Digital mammography. Right breast, cranio-caudal projection. 49-year-old patient.
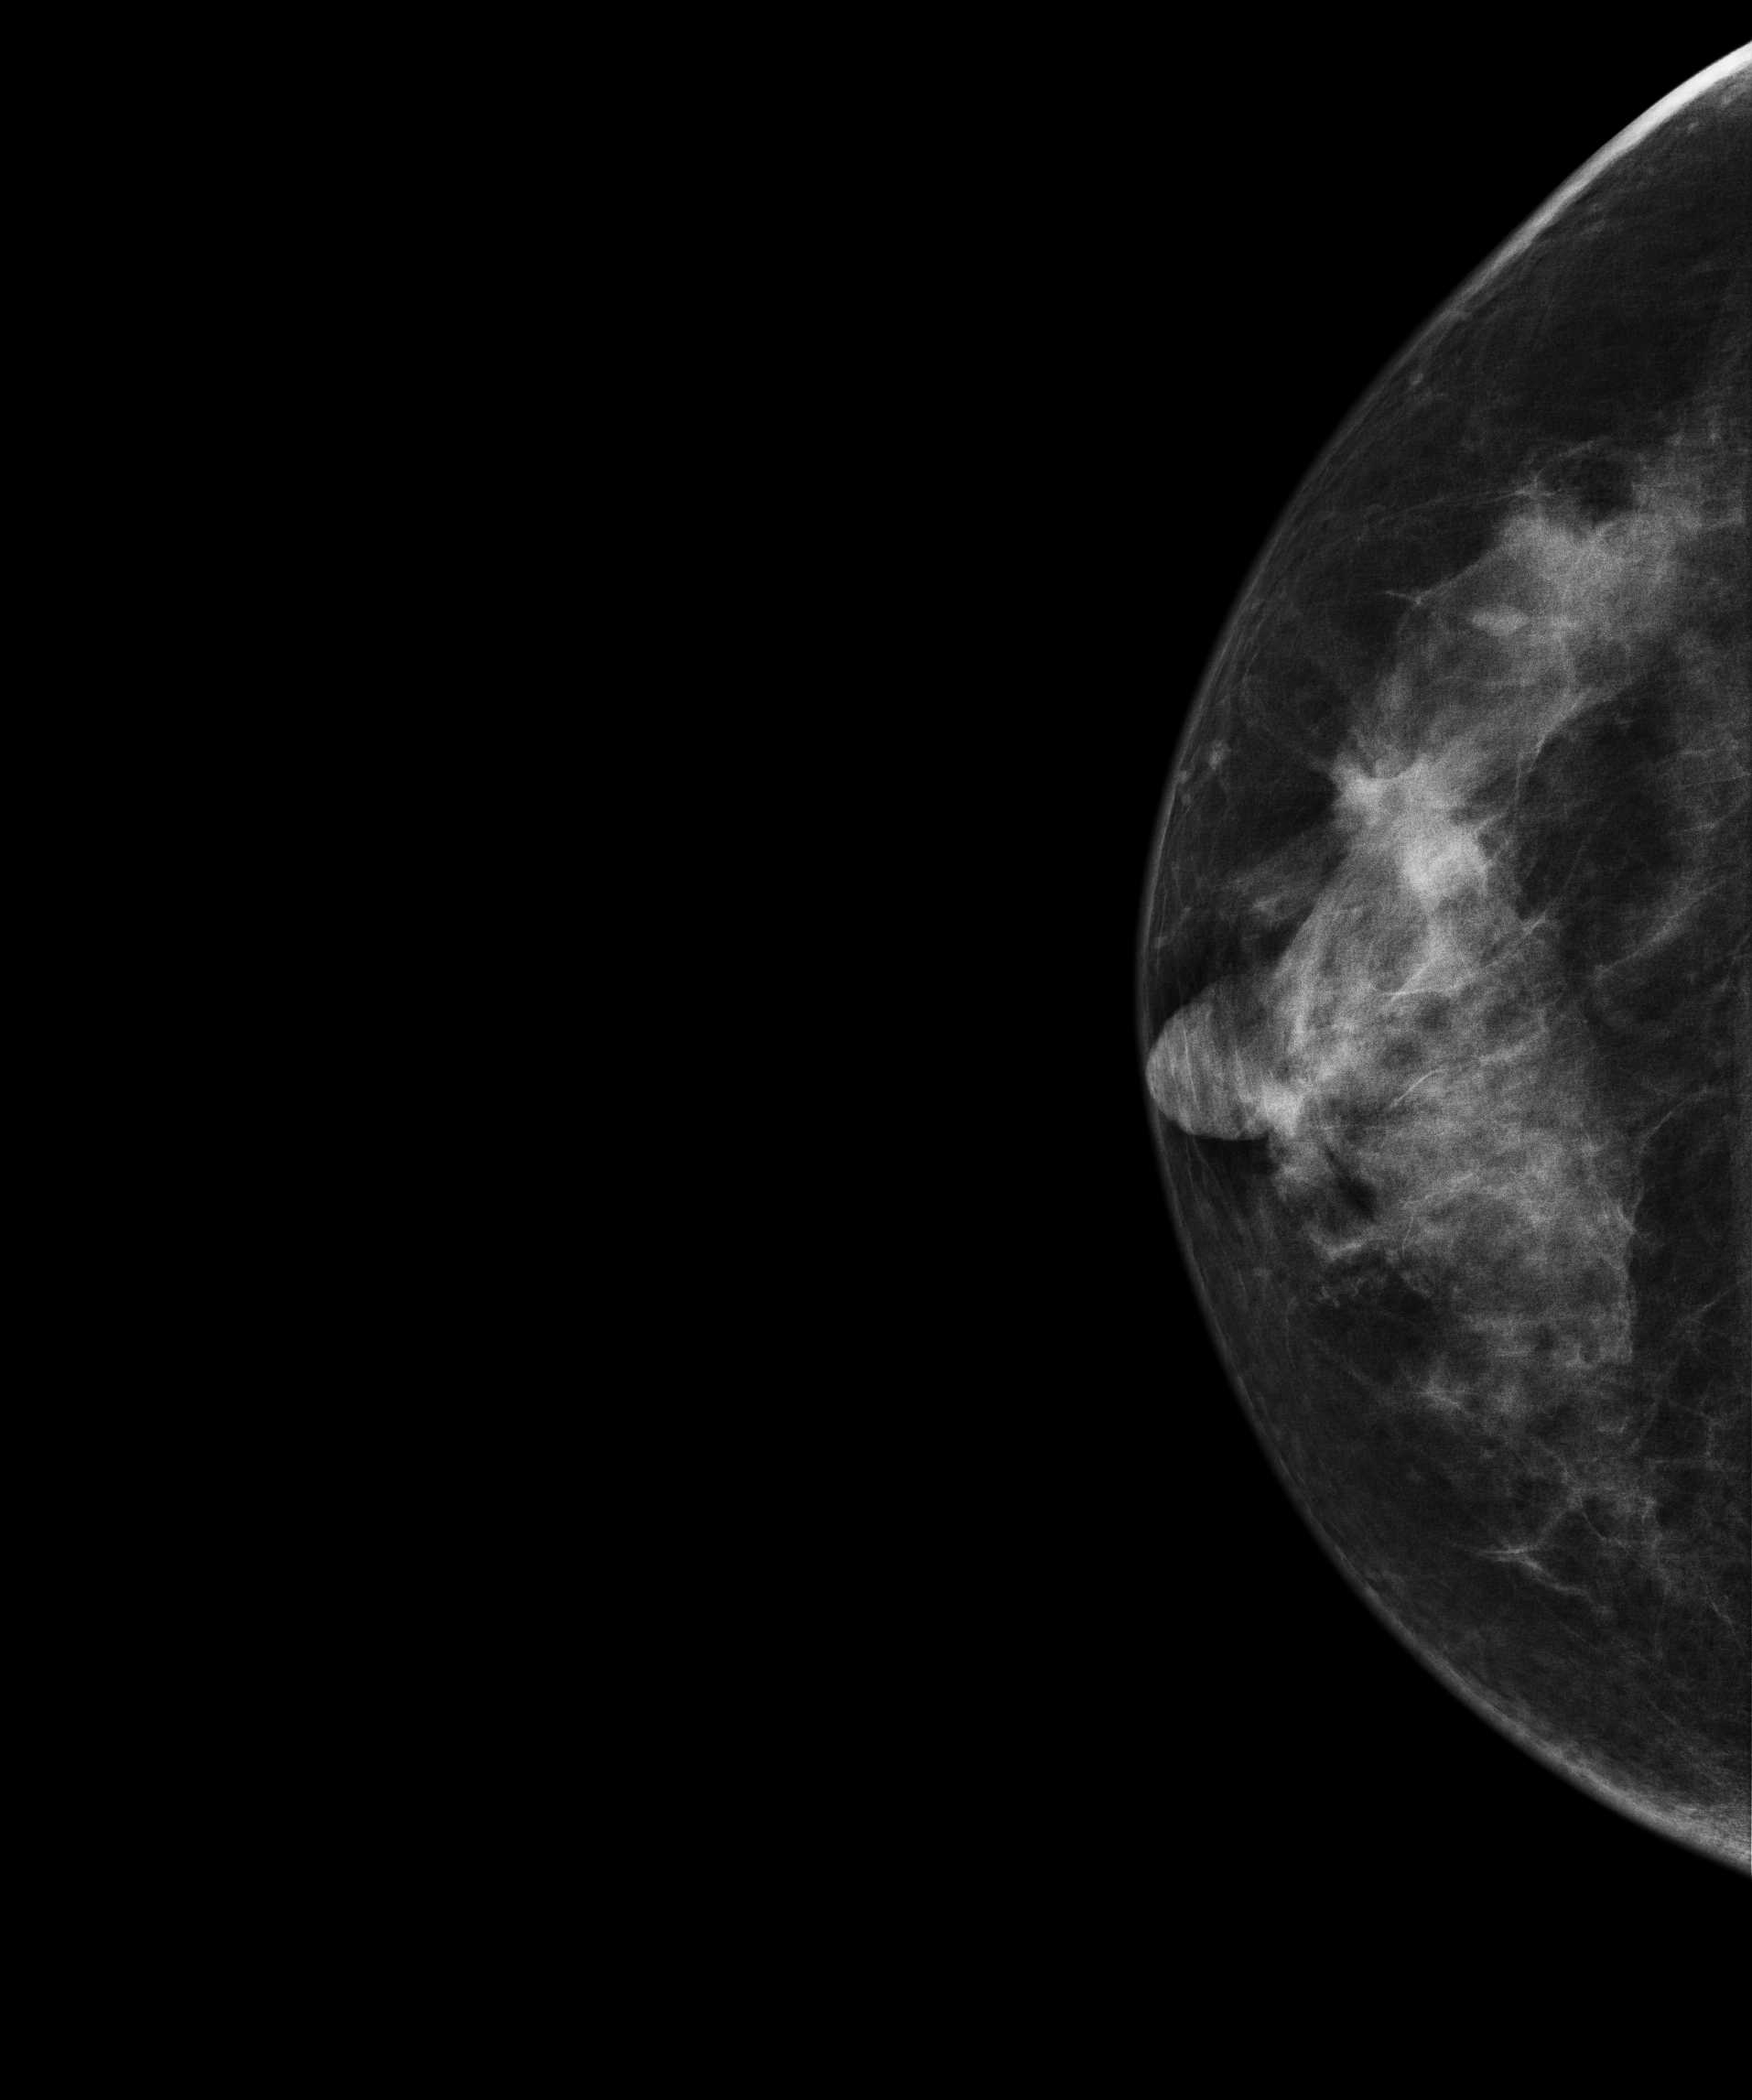
This breast has a mass, histologically confirmed malignant.